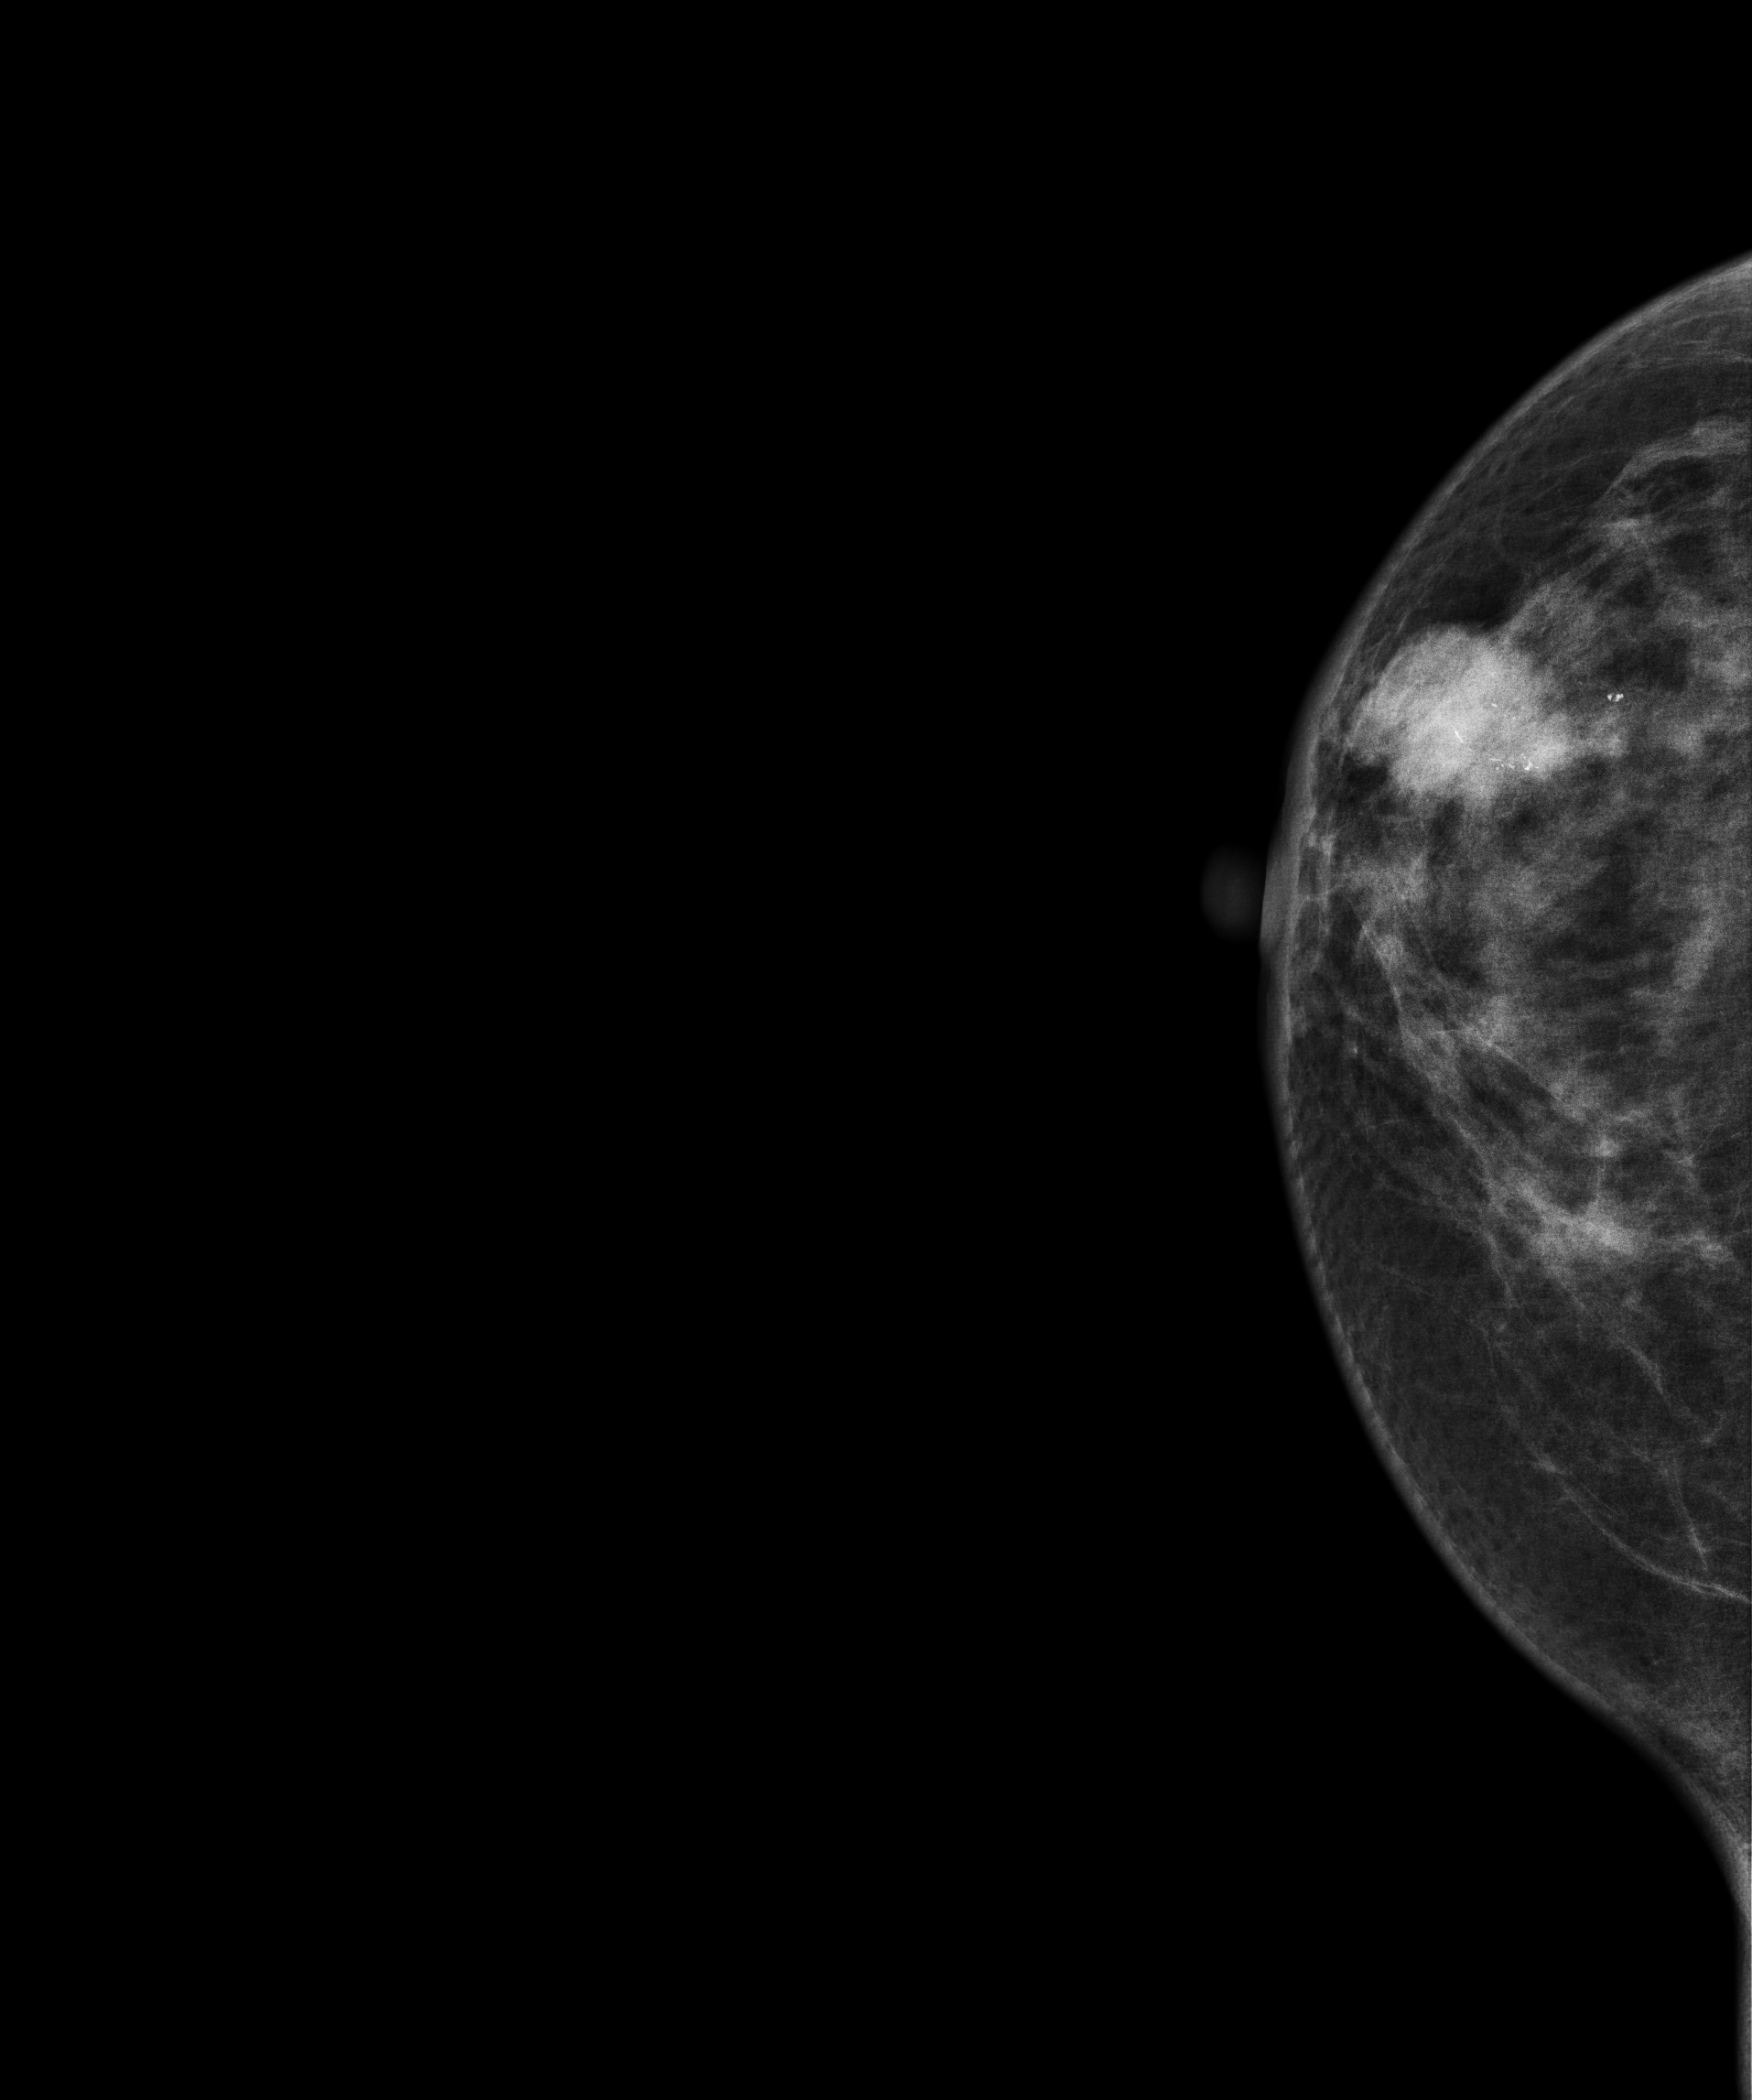
Mammogram, right breast, cranio-caudal view. 56 y/o patient.
This breast has a mass and calcifications, histologically confirmed malignant. Molecular subtype: luminal B.